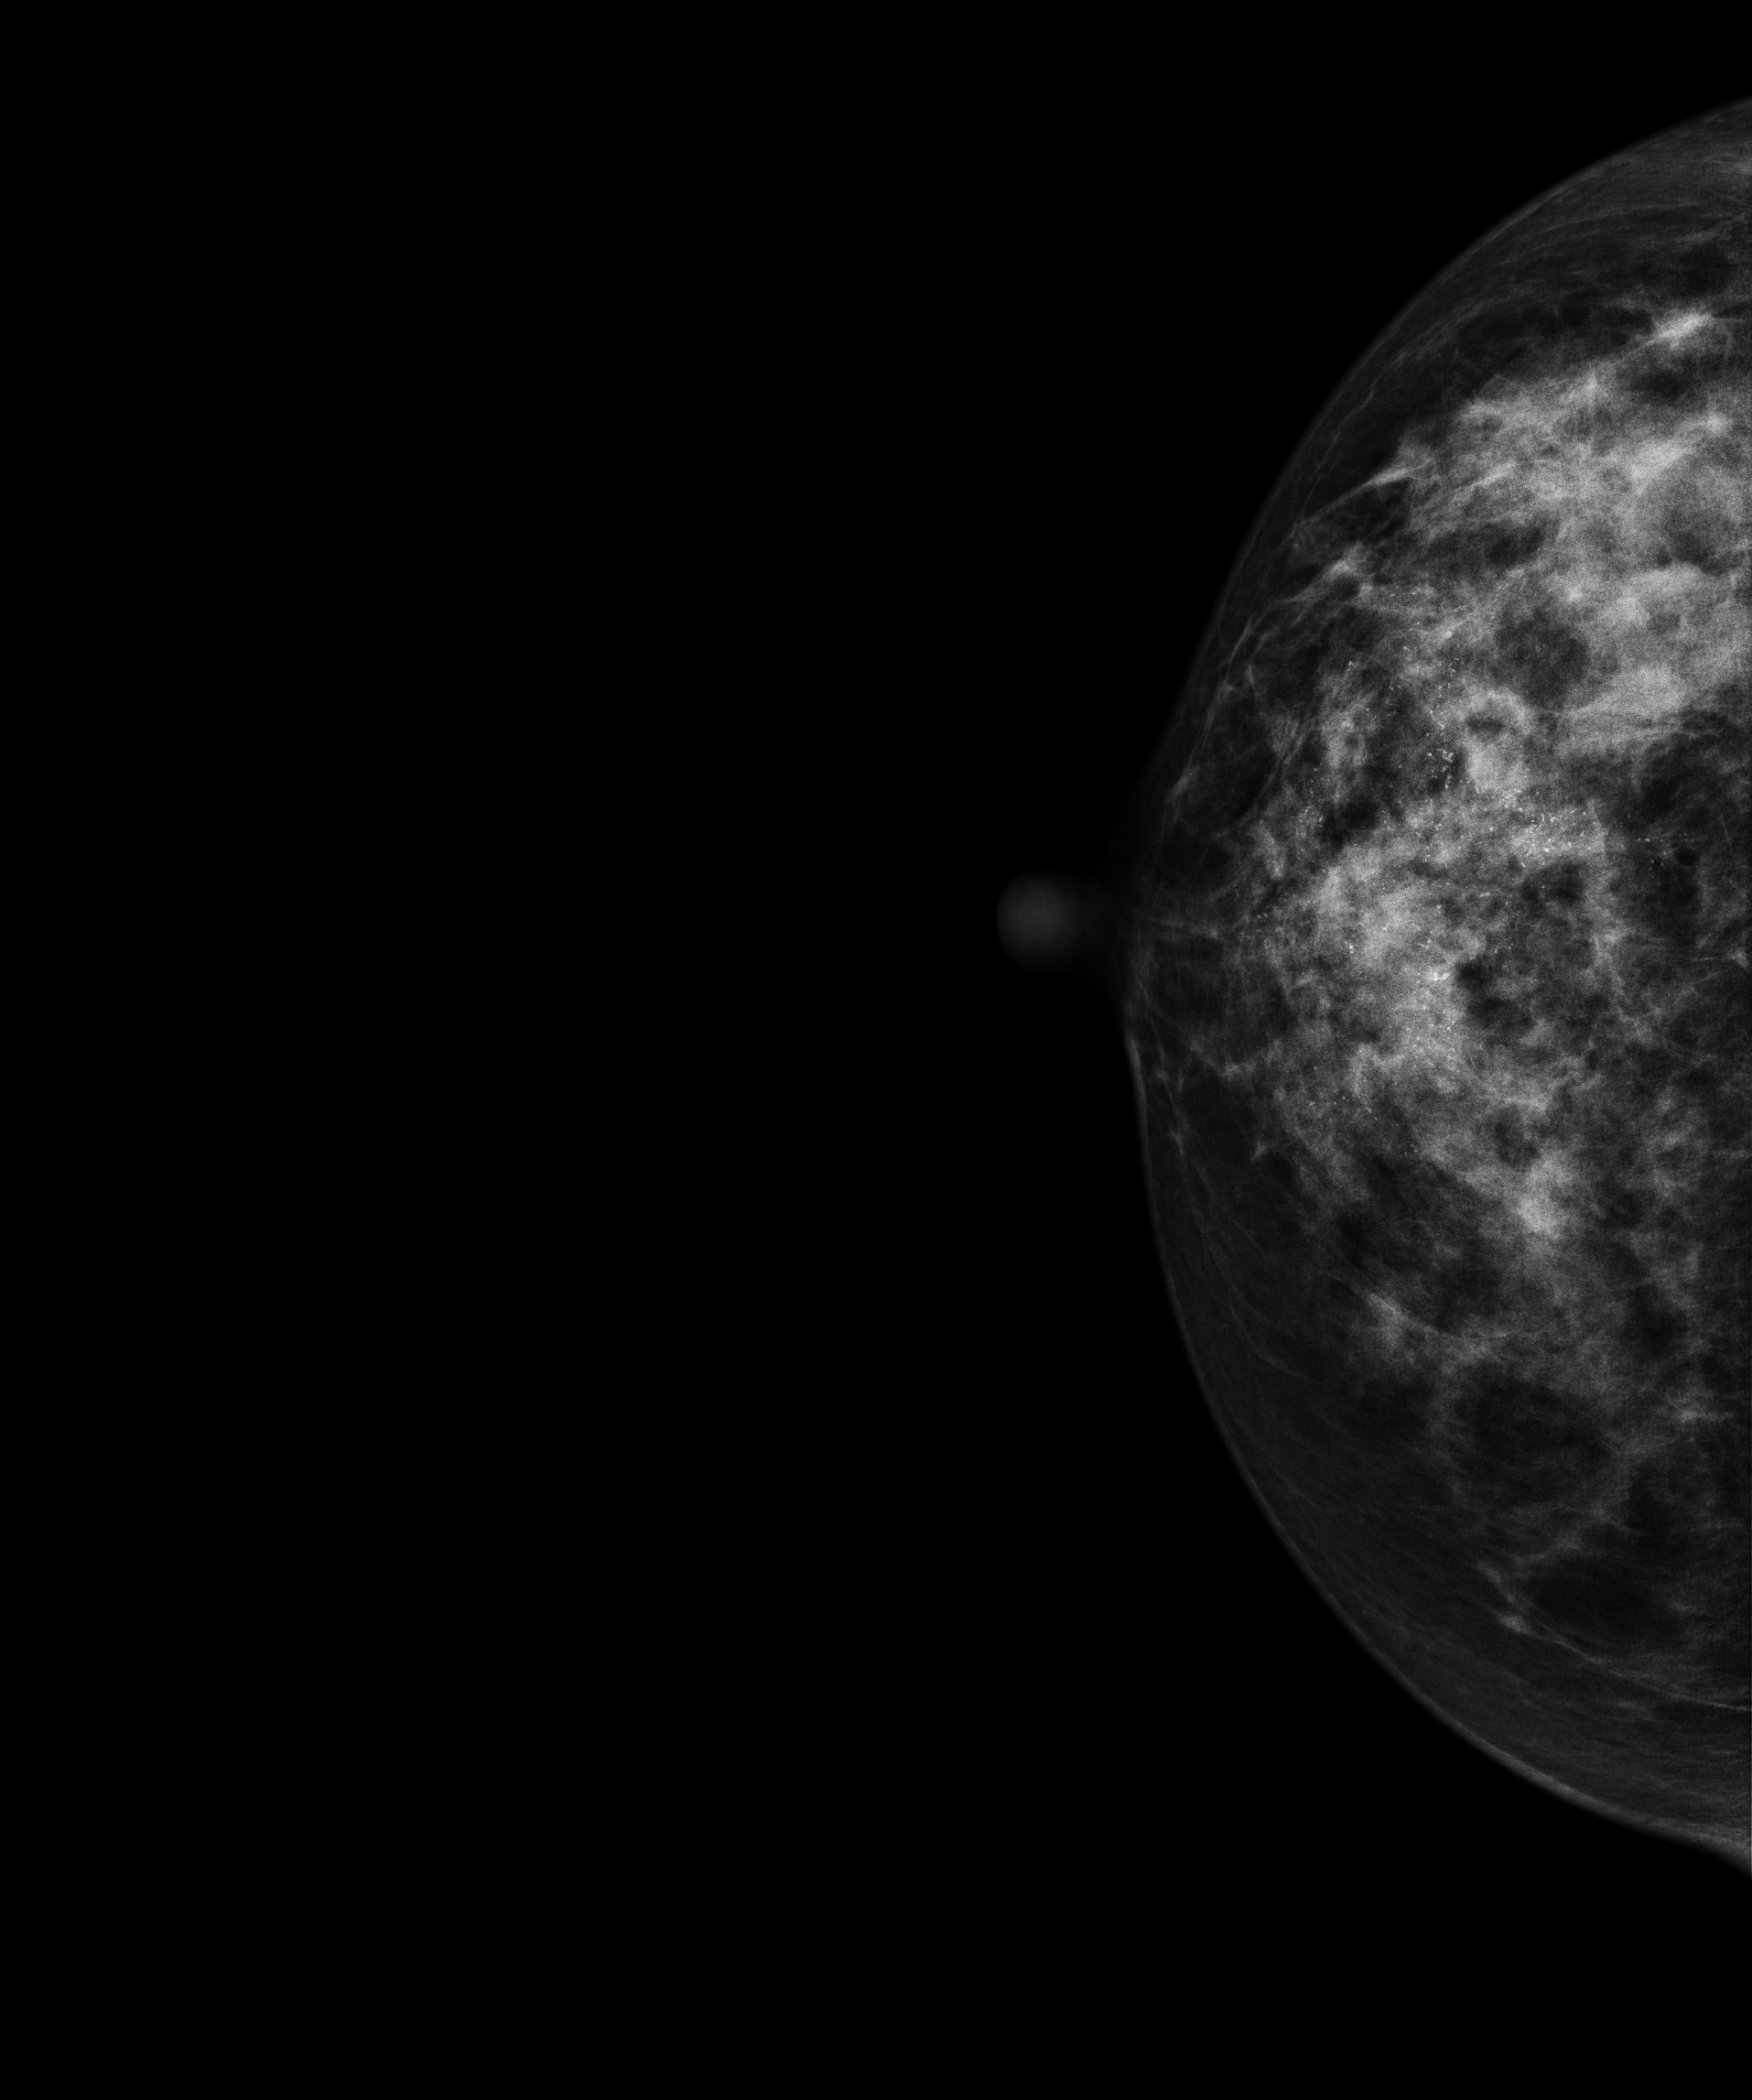
Mammogram — right cranio-caudal. 43 y/o patient.
This breast has calcifications, pathology-confirmed malignant.